Left-breast mammogram, CC. 44-year-old patient.
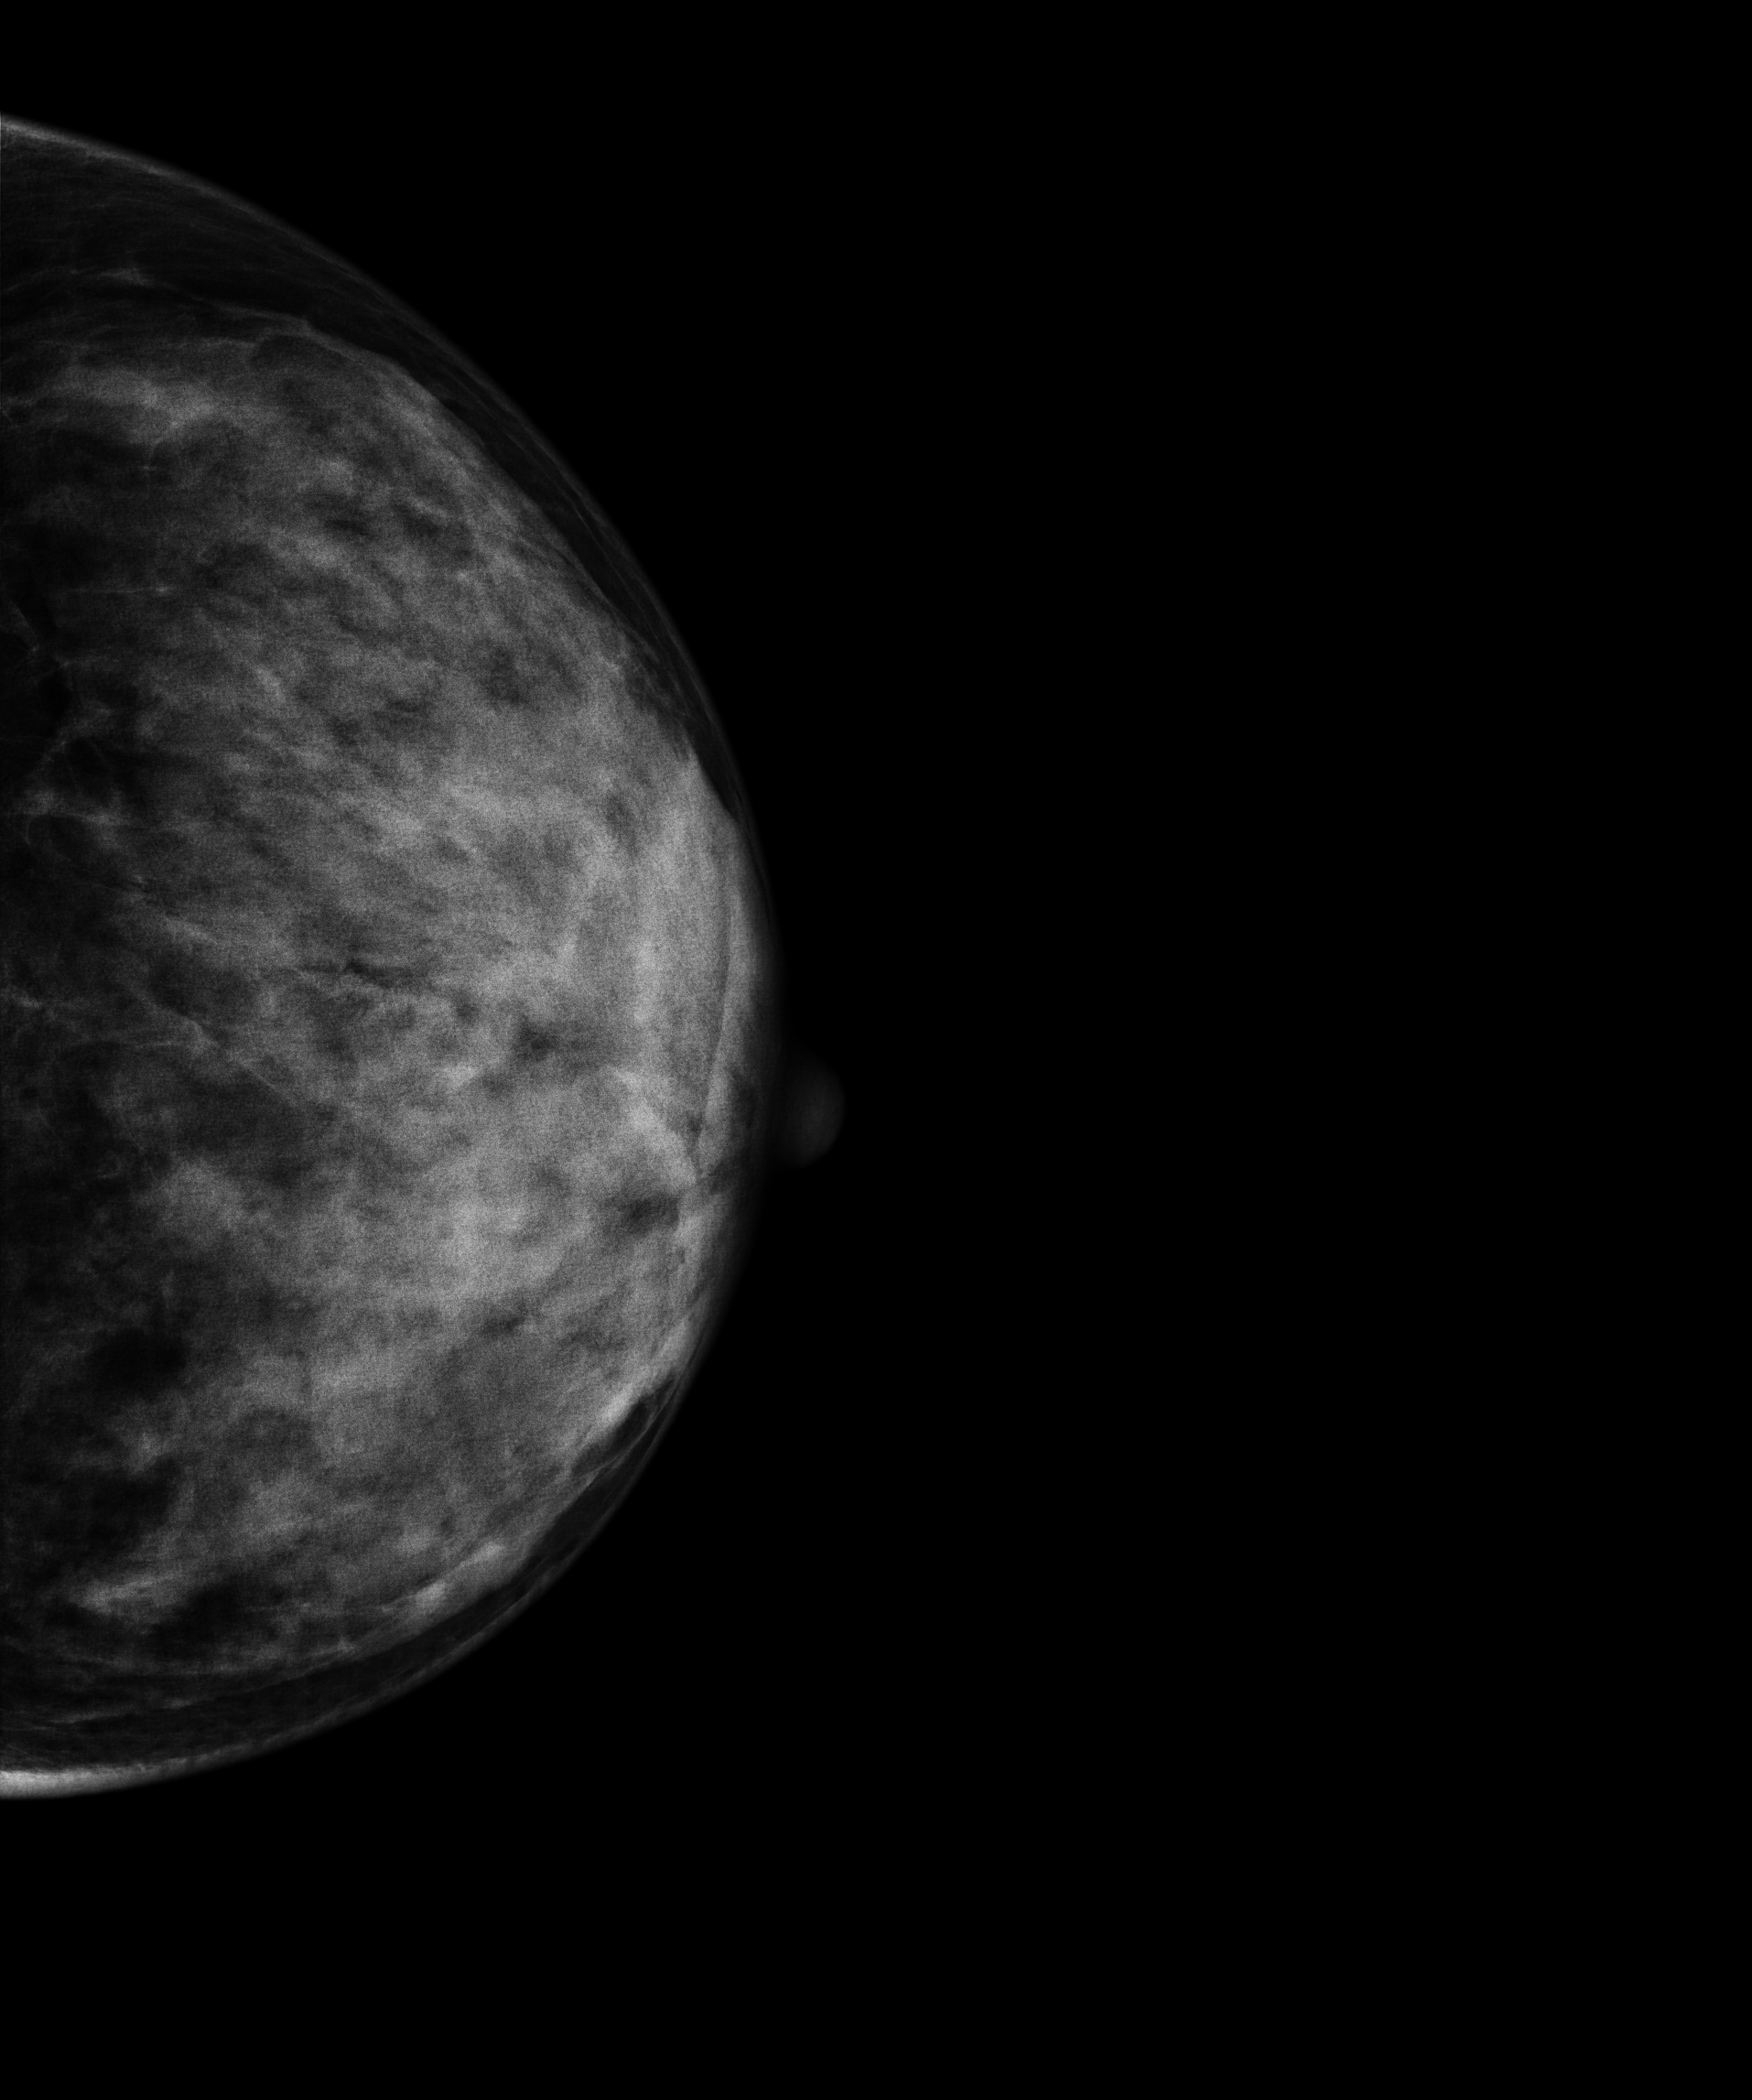
Contralateral breast — no documented abnormality on this side.